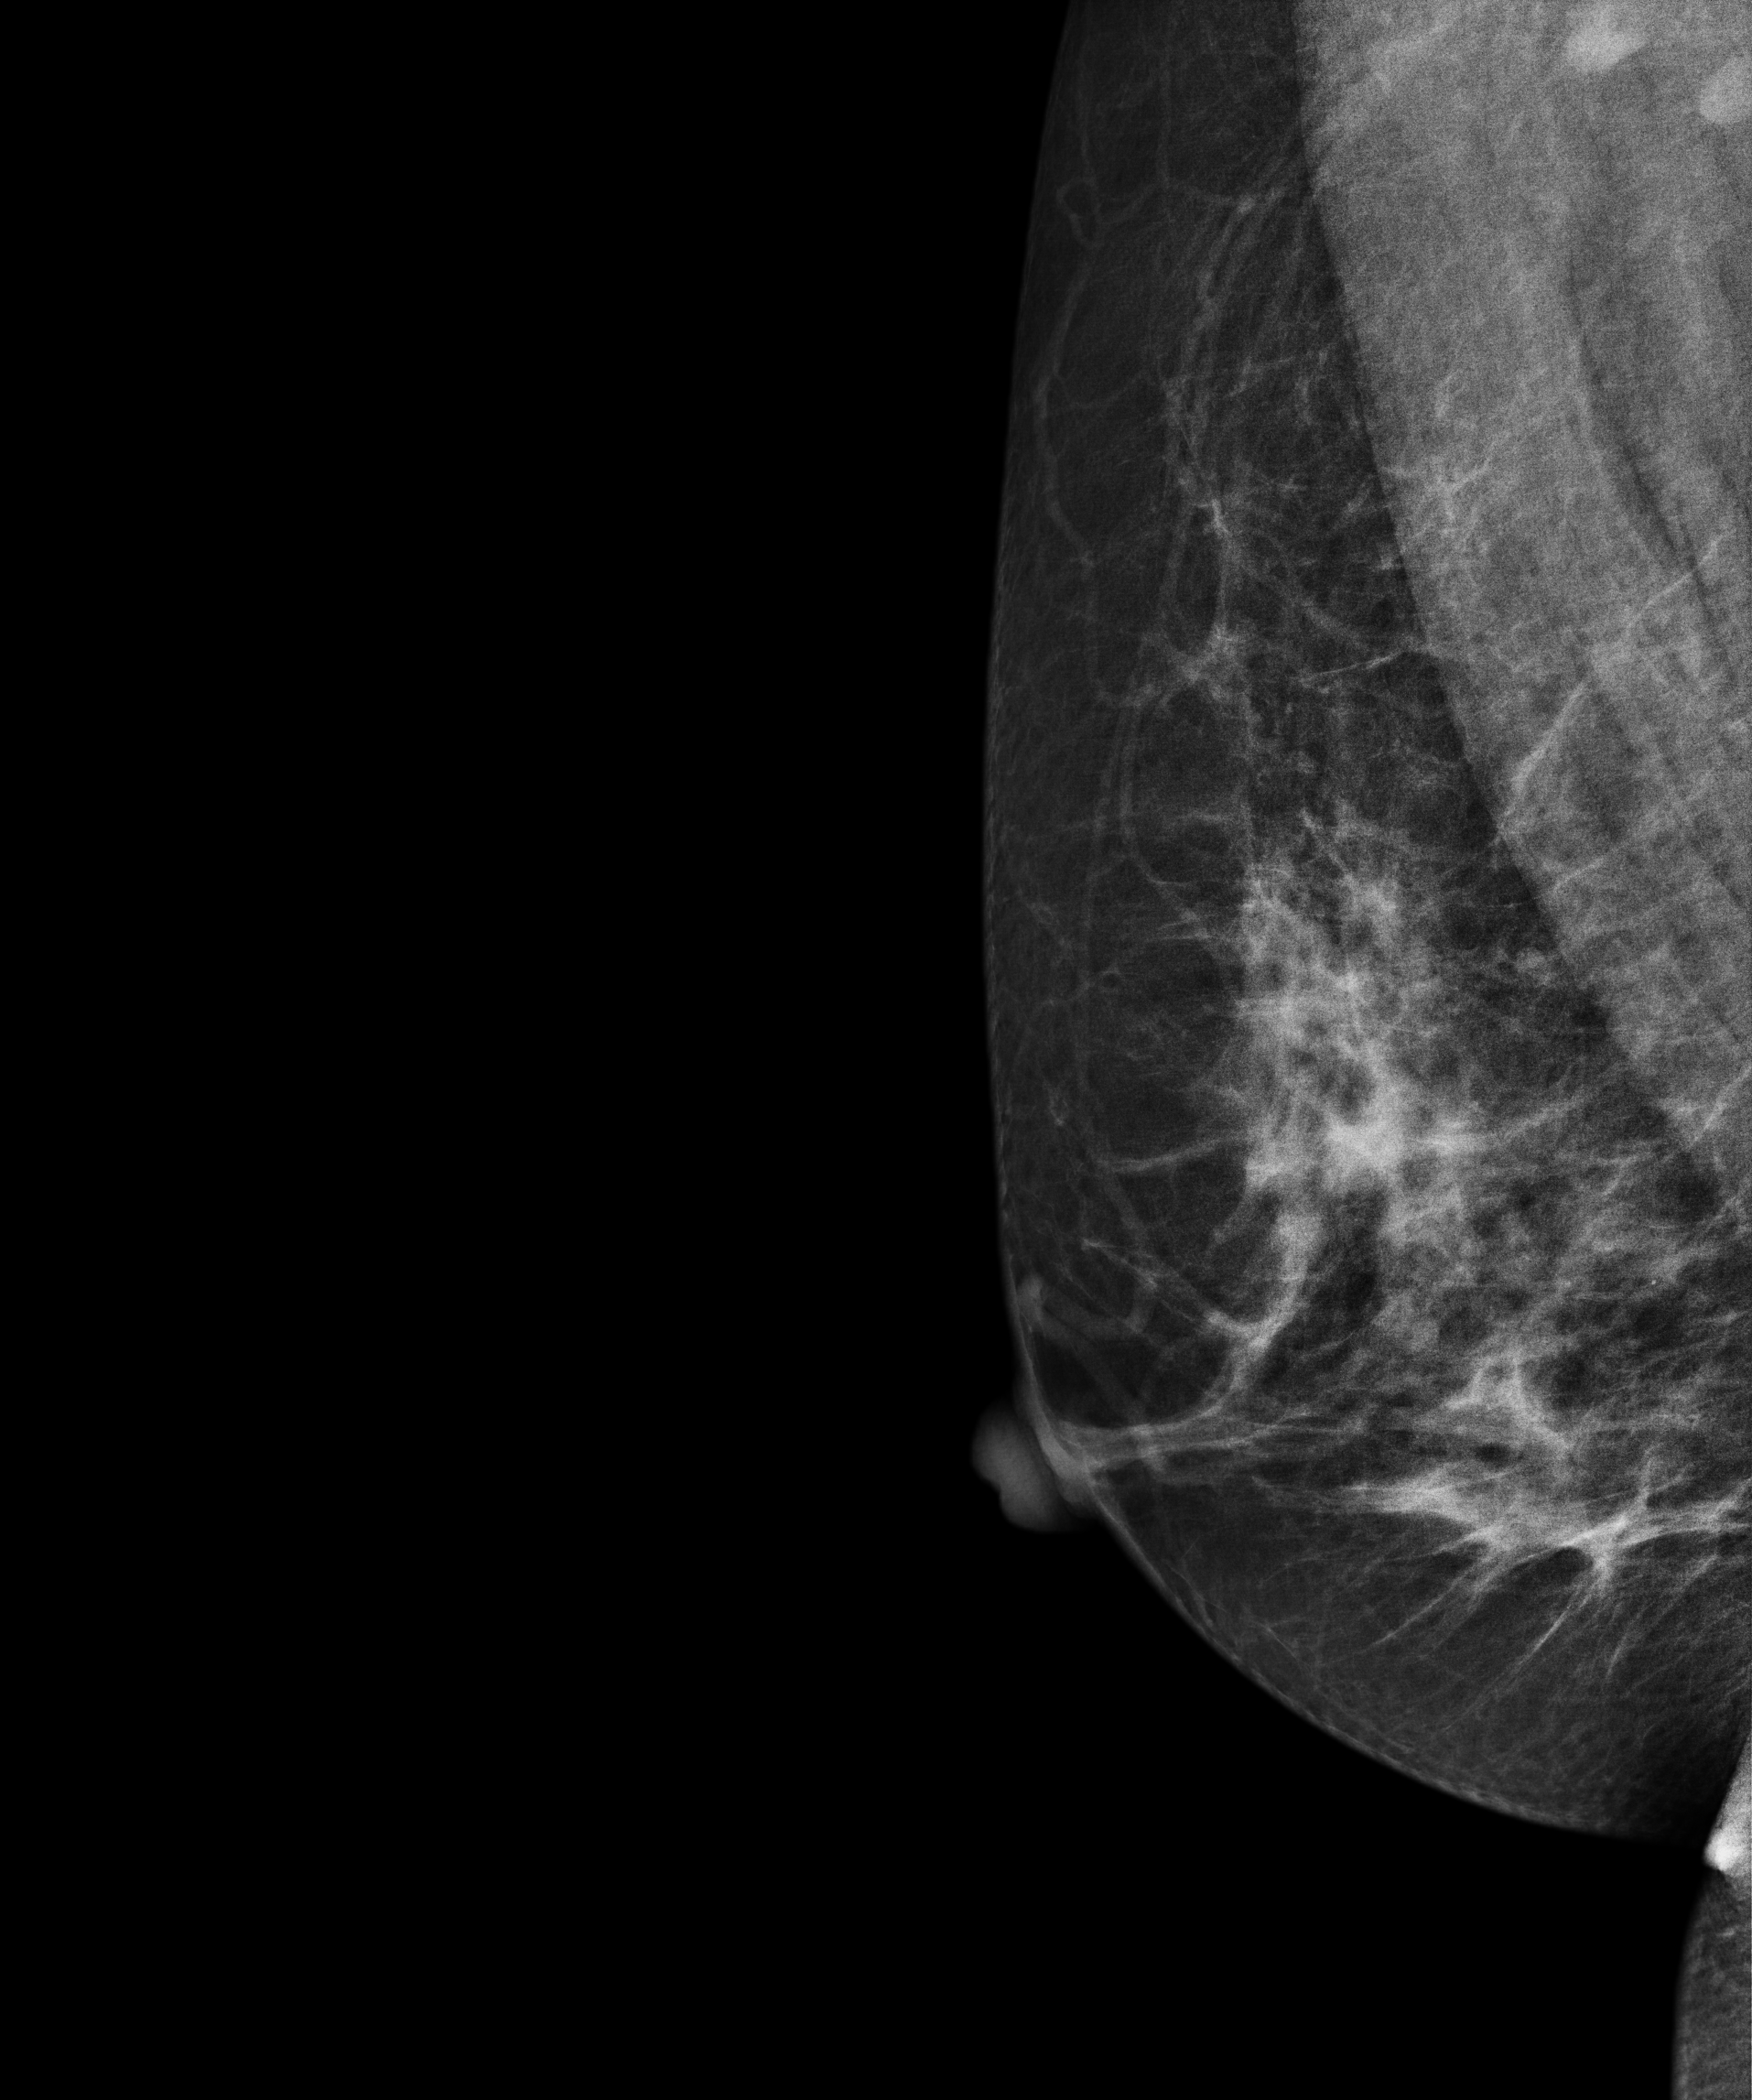
Mammogram, right breast, medio-lateral oblique view. 54 y/o patient.
Contralateral breast — no documented abnormality on this side.